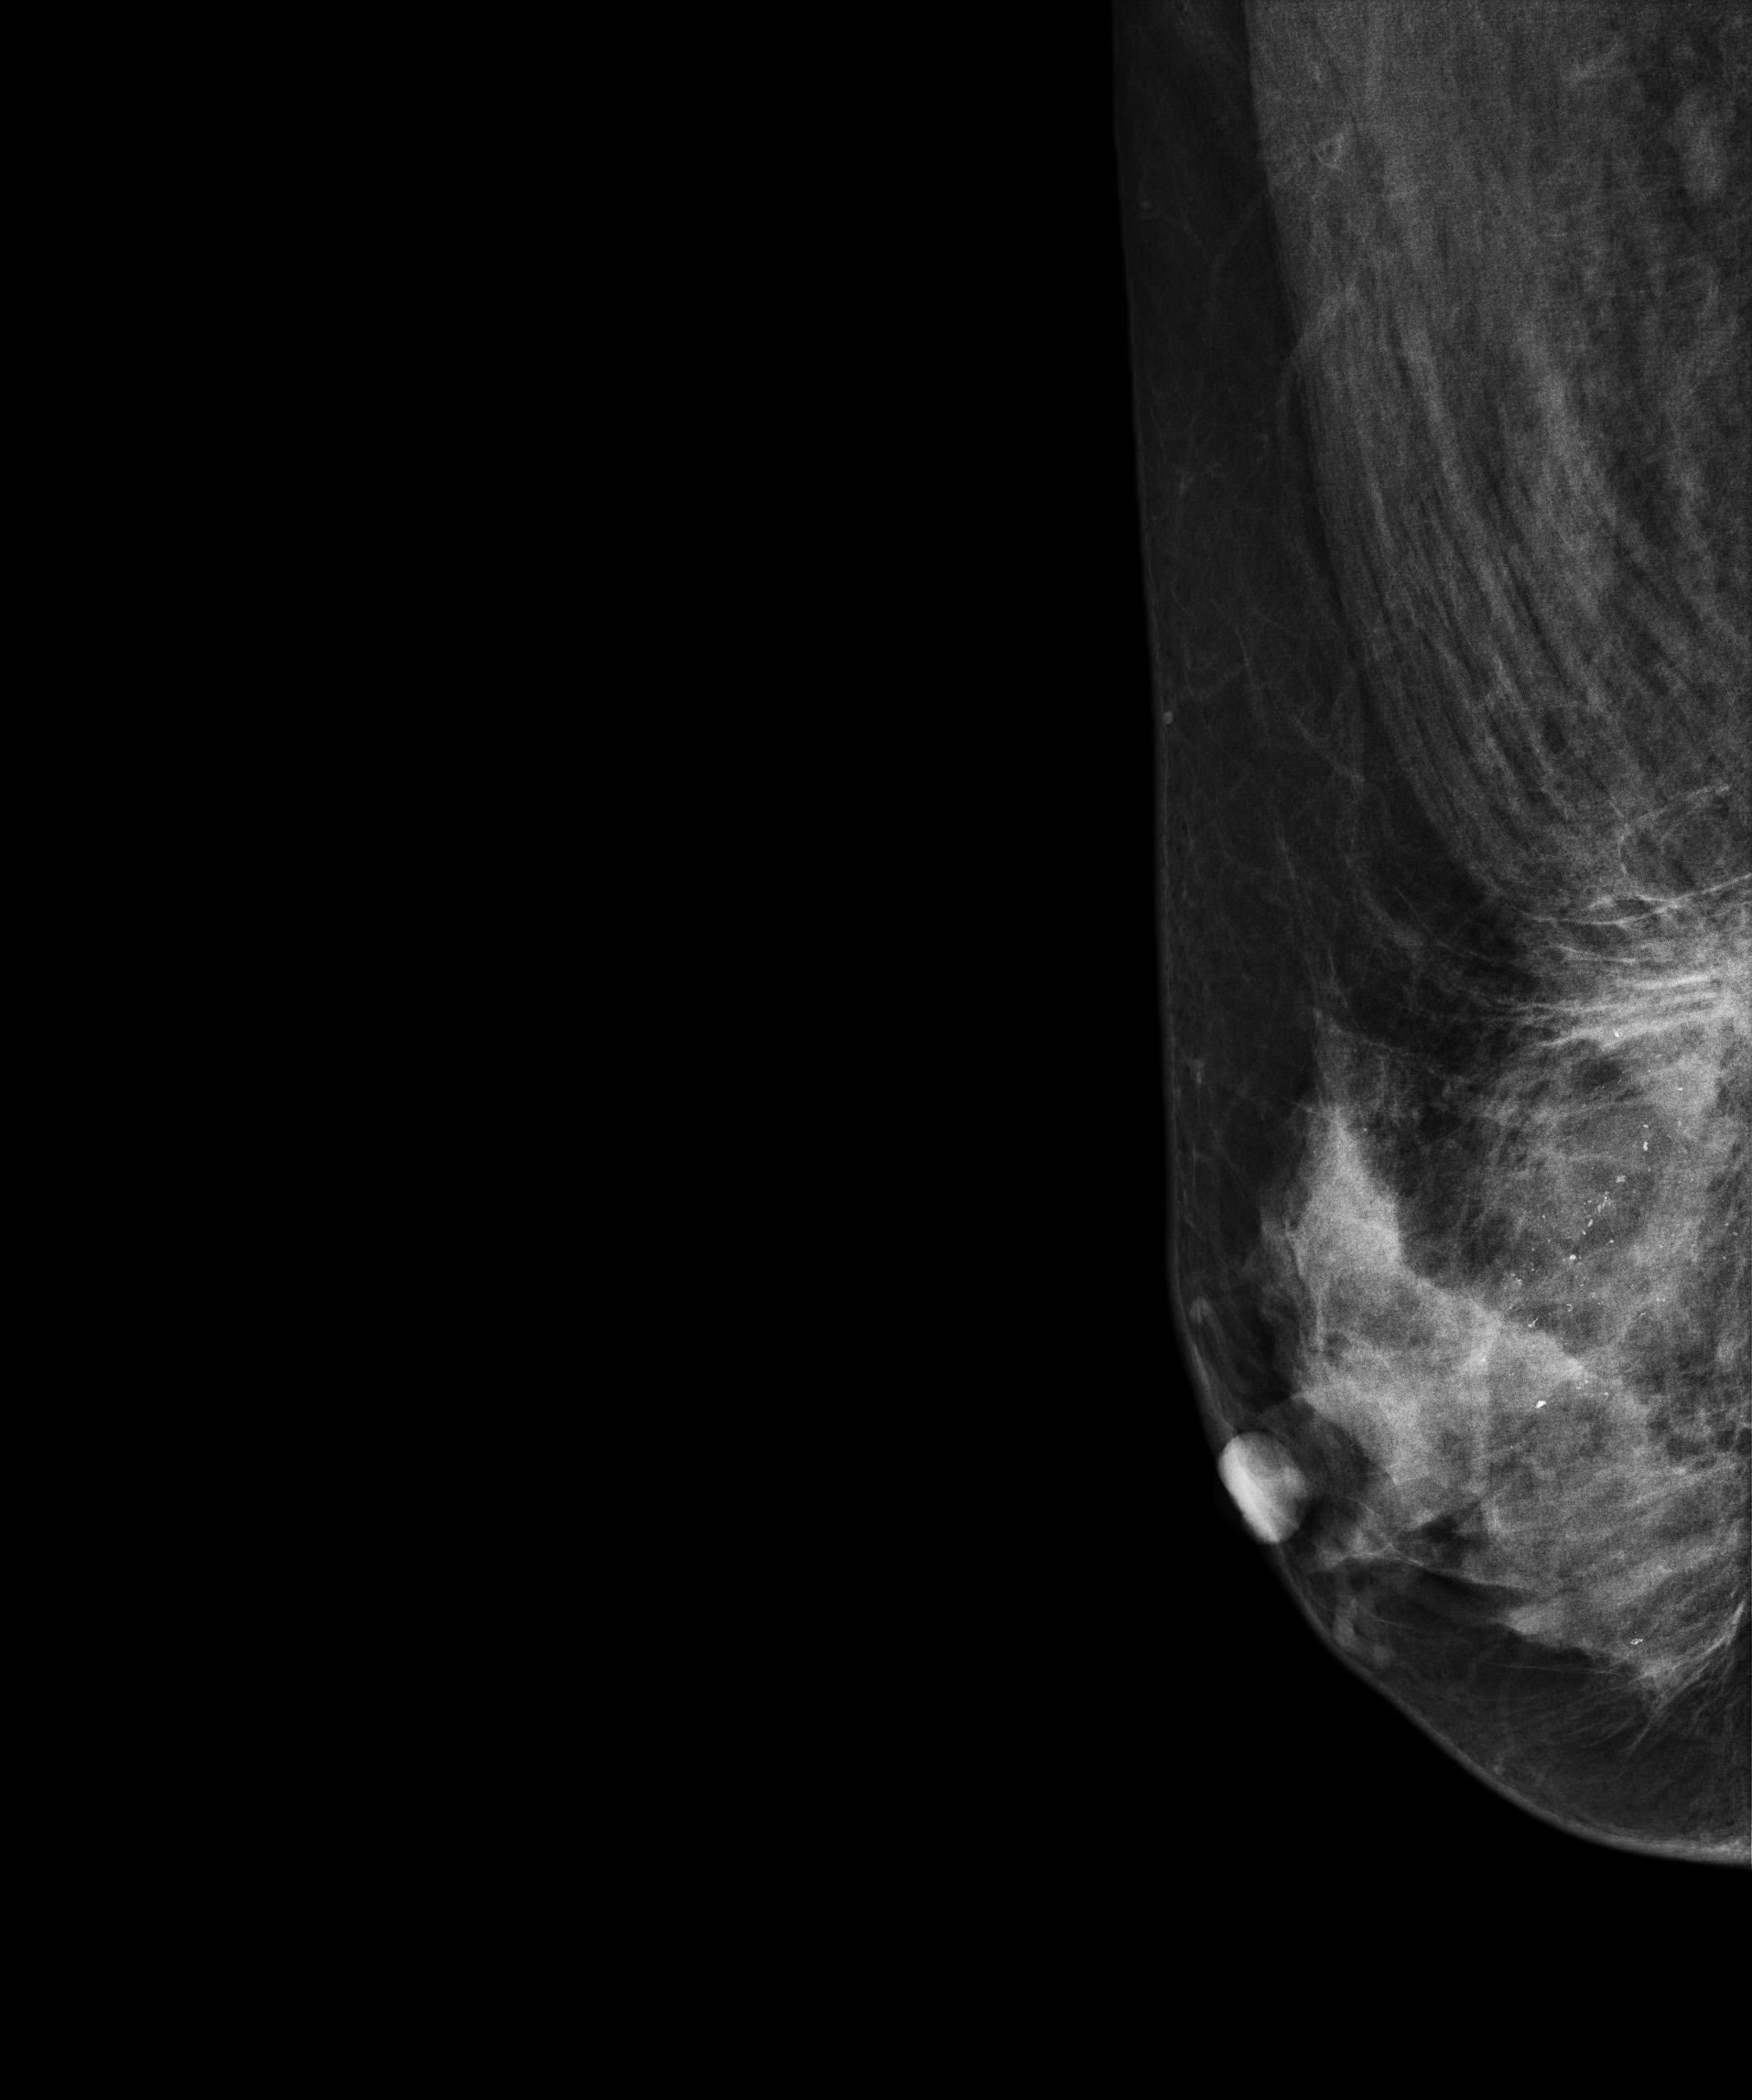
Mammogram, right breast, medio-lateral oblique view. Patient age 64.
This breast has calcifications, histologically confirmed malignant.